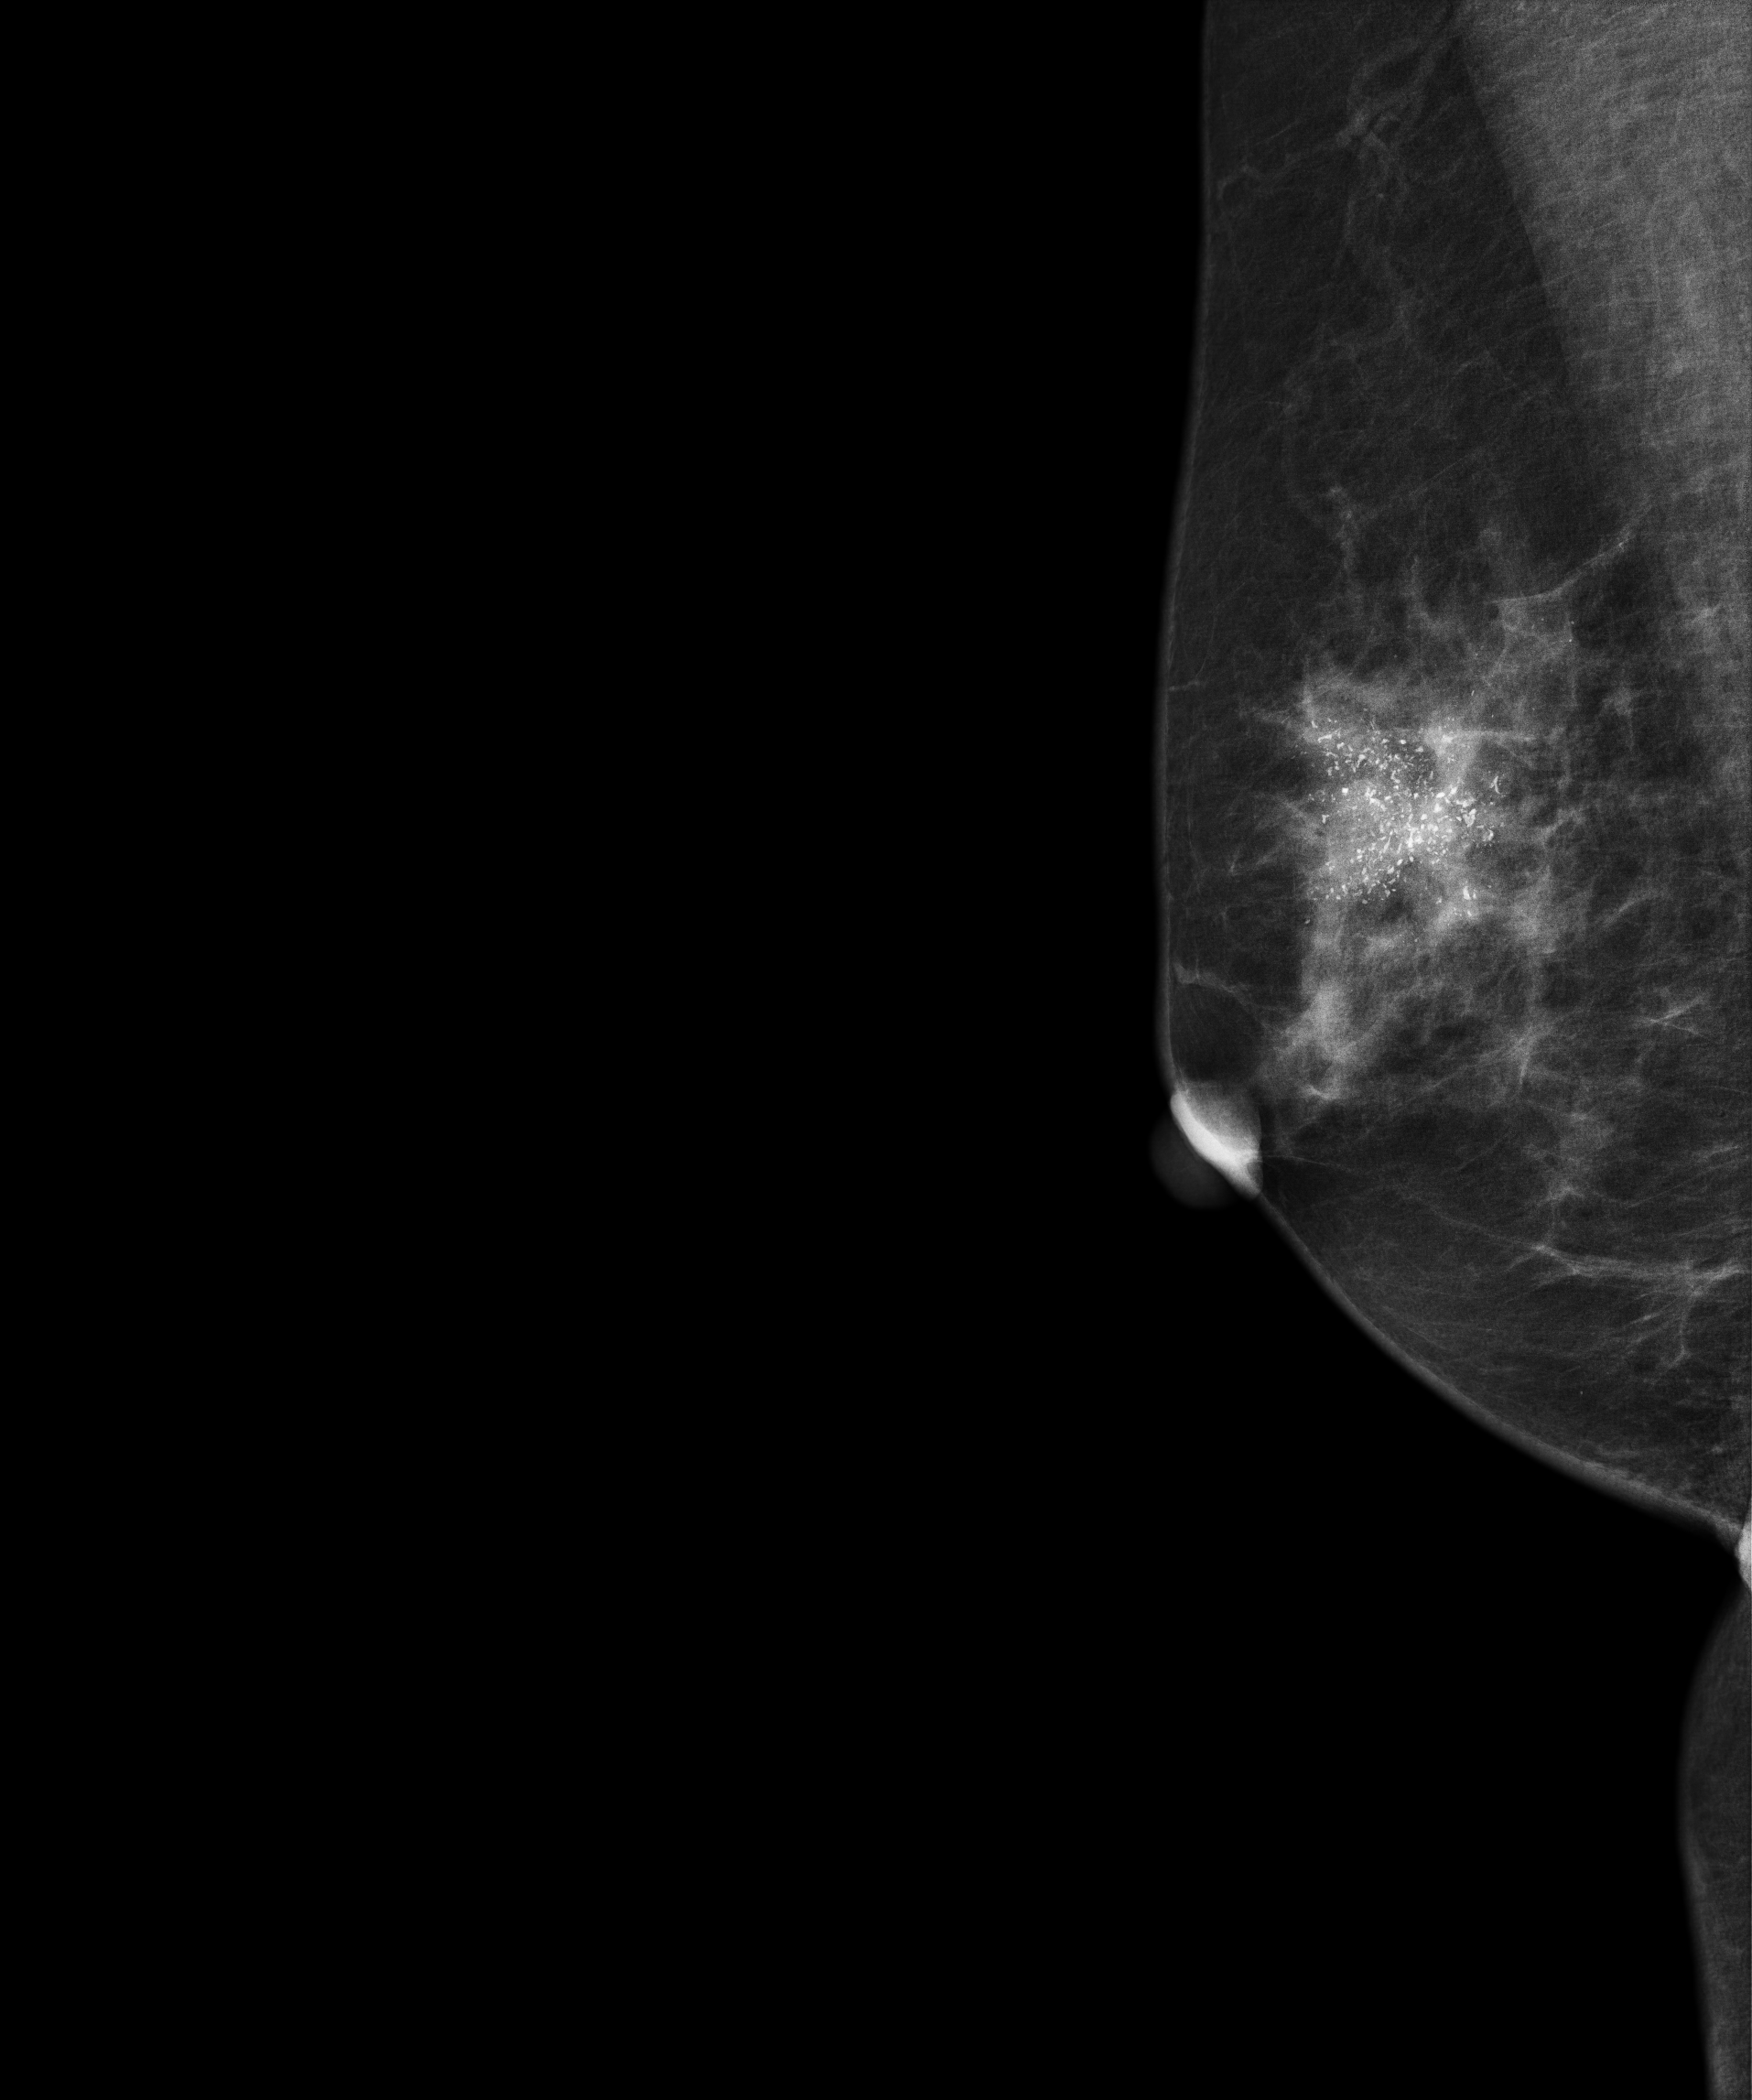
Digital mammography. Right breast, MLO projection. Patient age 67.
This breast has a mass and calcifications, pathology-confirmed malignant.